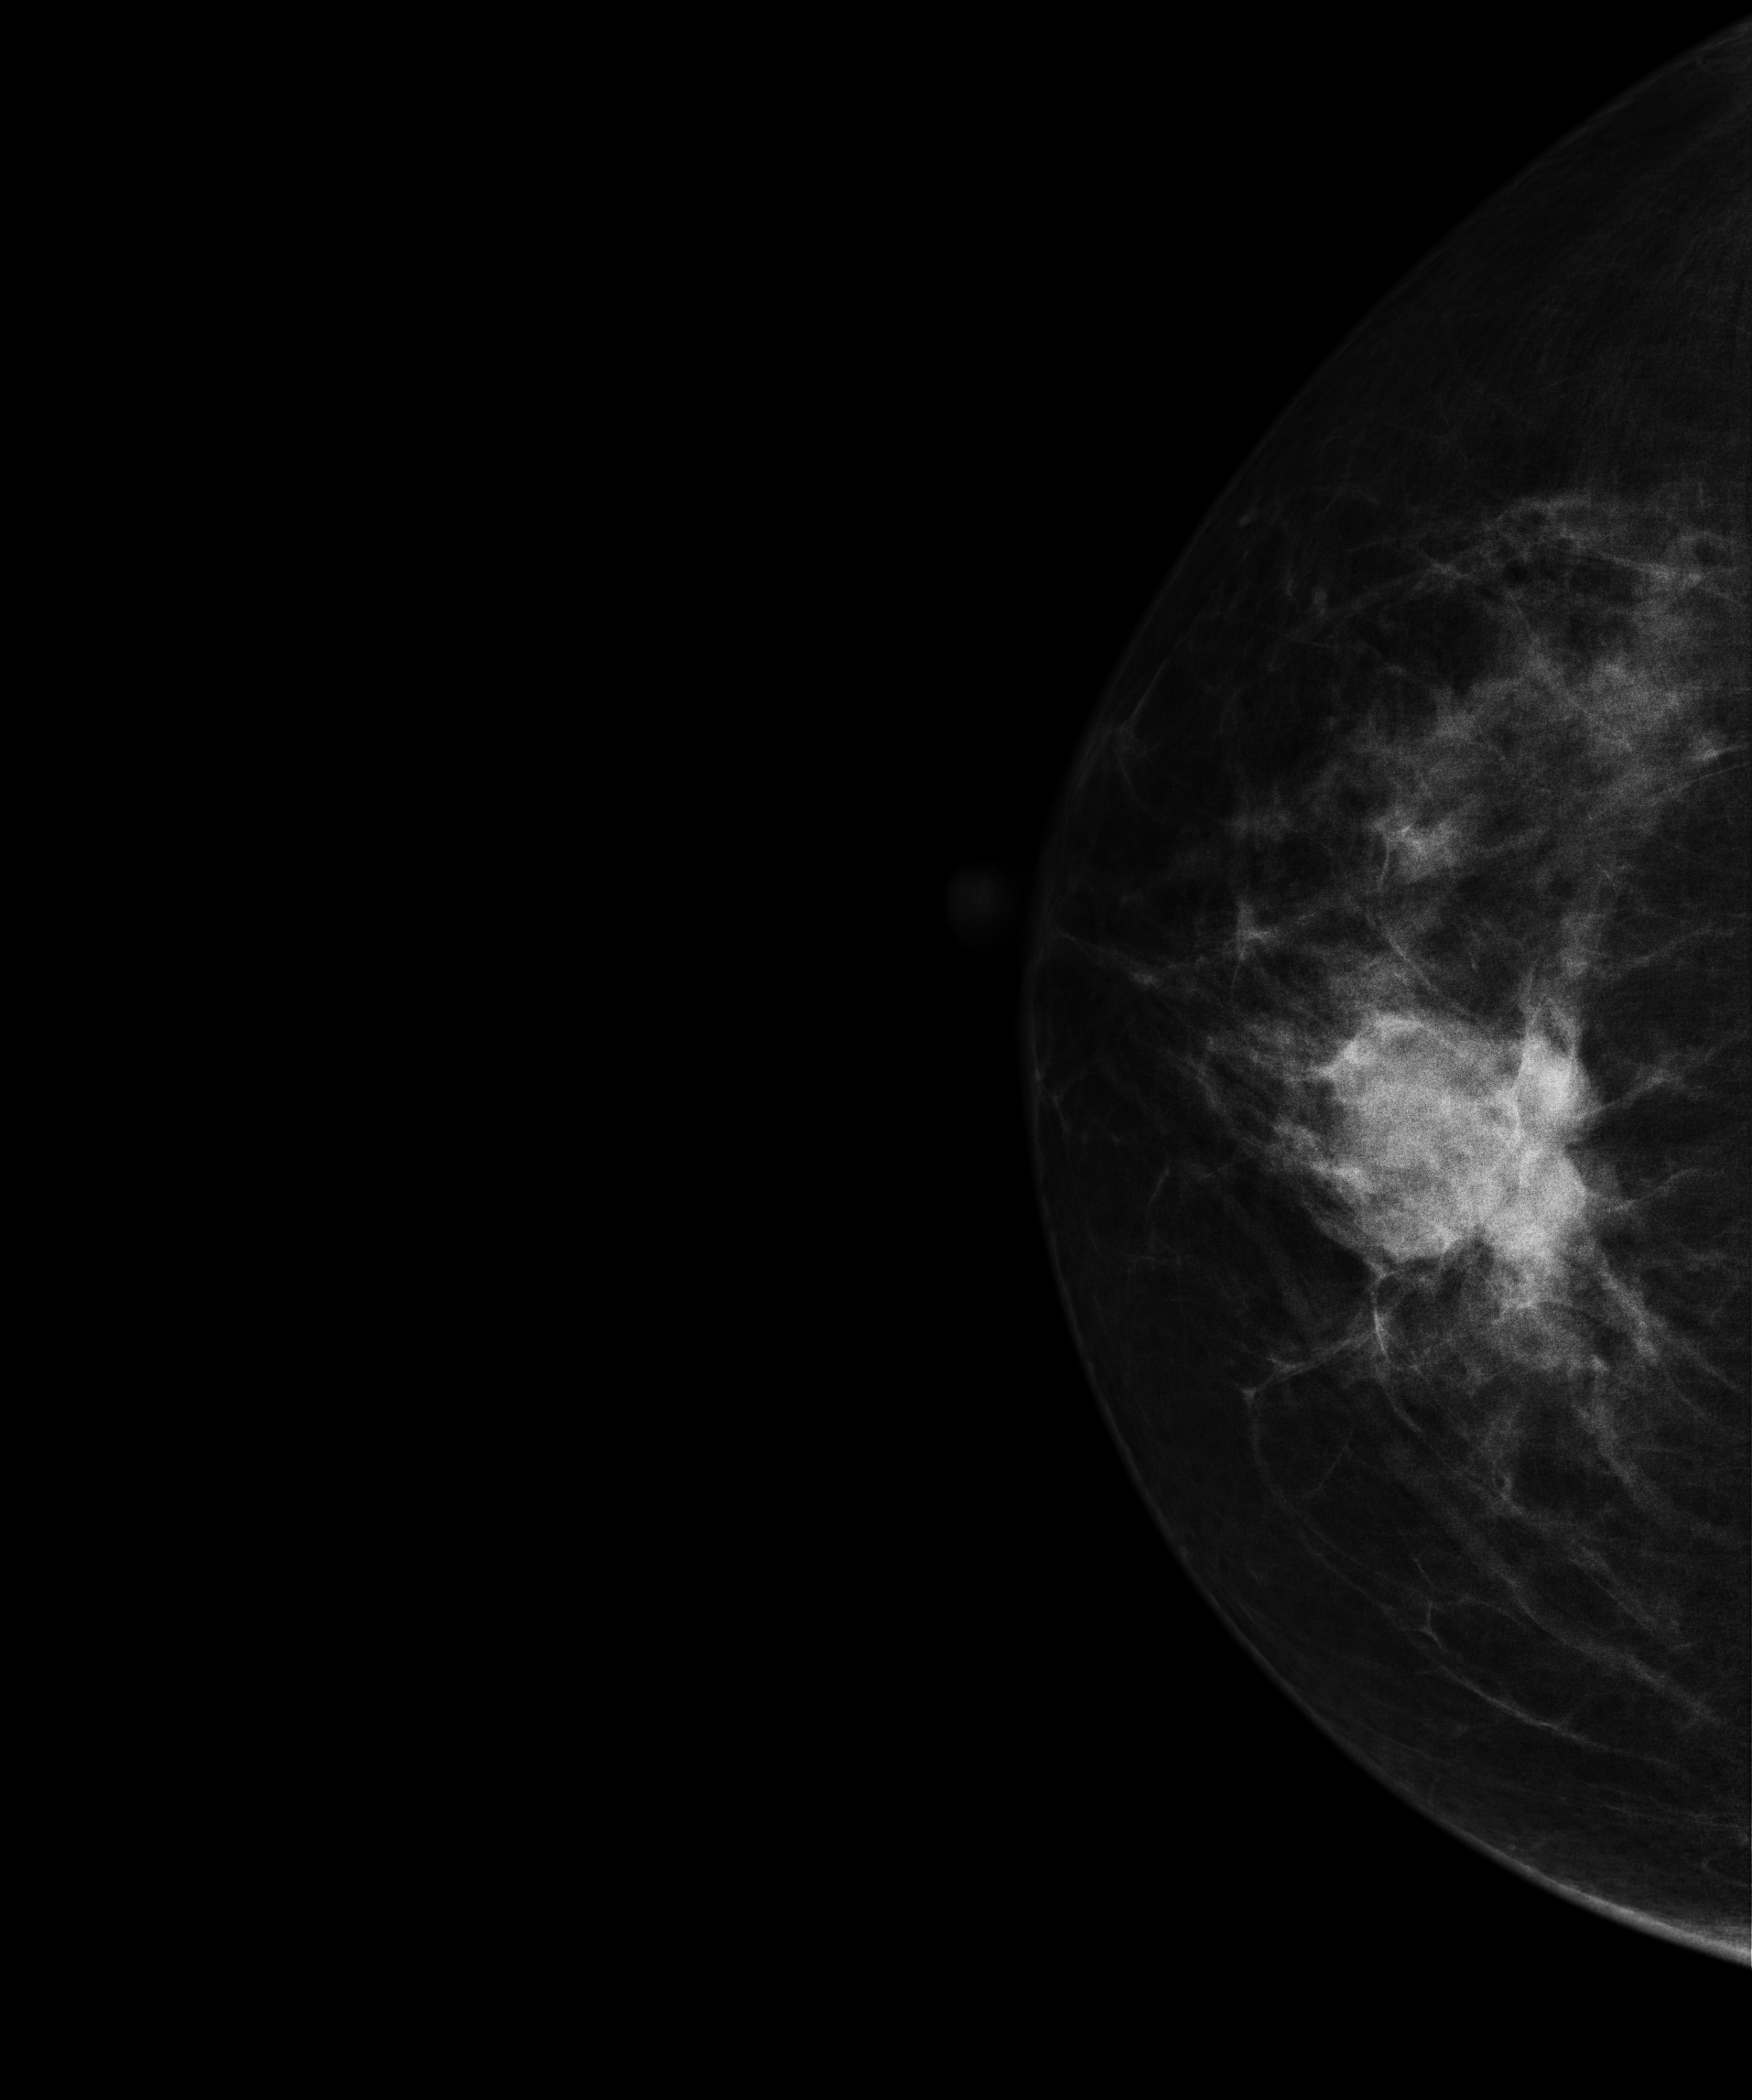
Mammogram, right breast, CC view. 65-year-old patient.
This breast has a mass, pathology-confirmed malignant. Molecular subtype: luminal B.